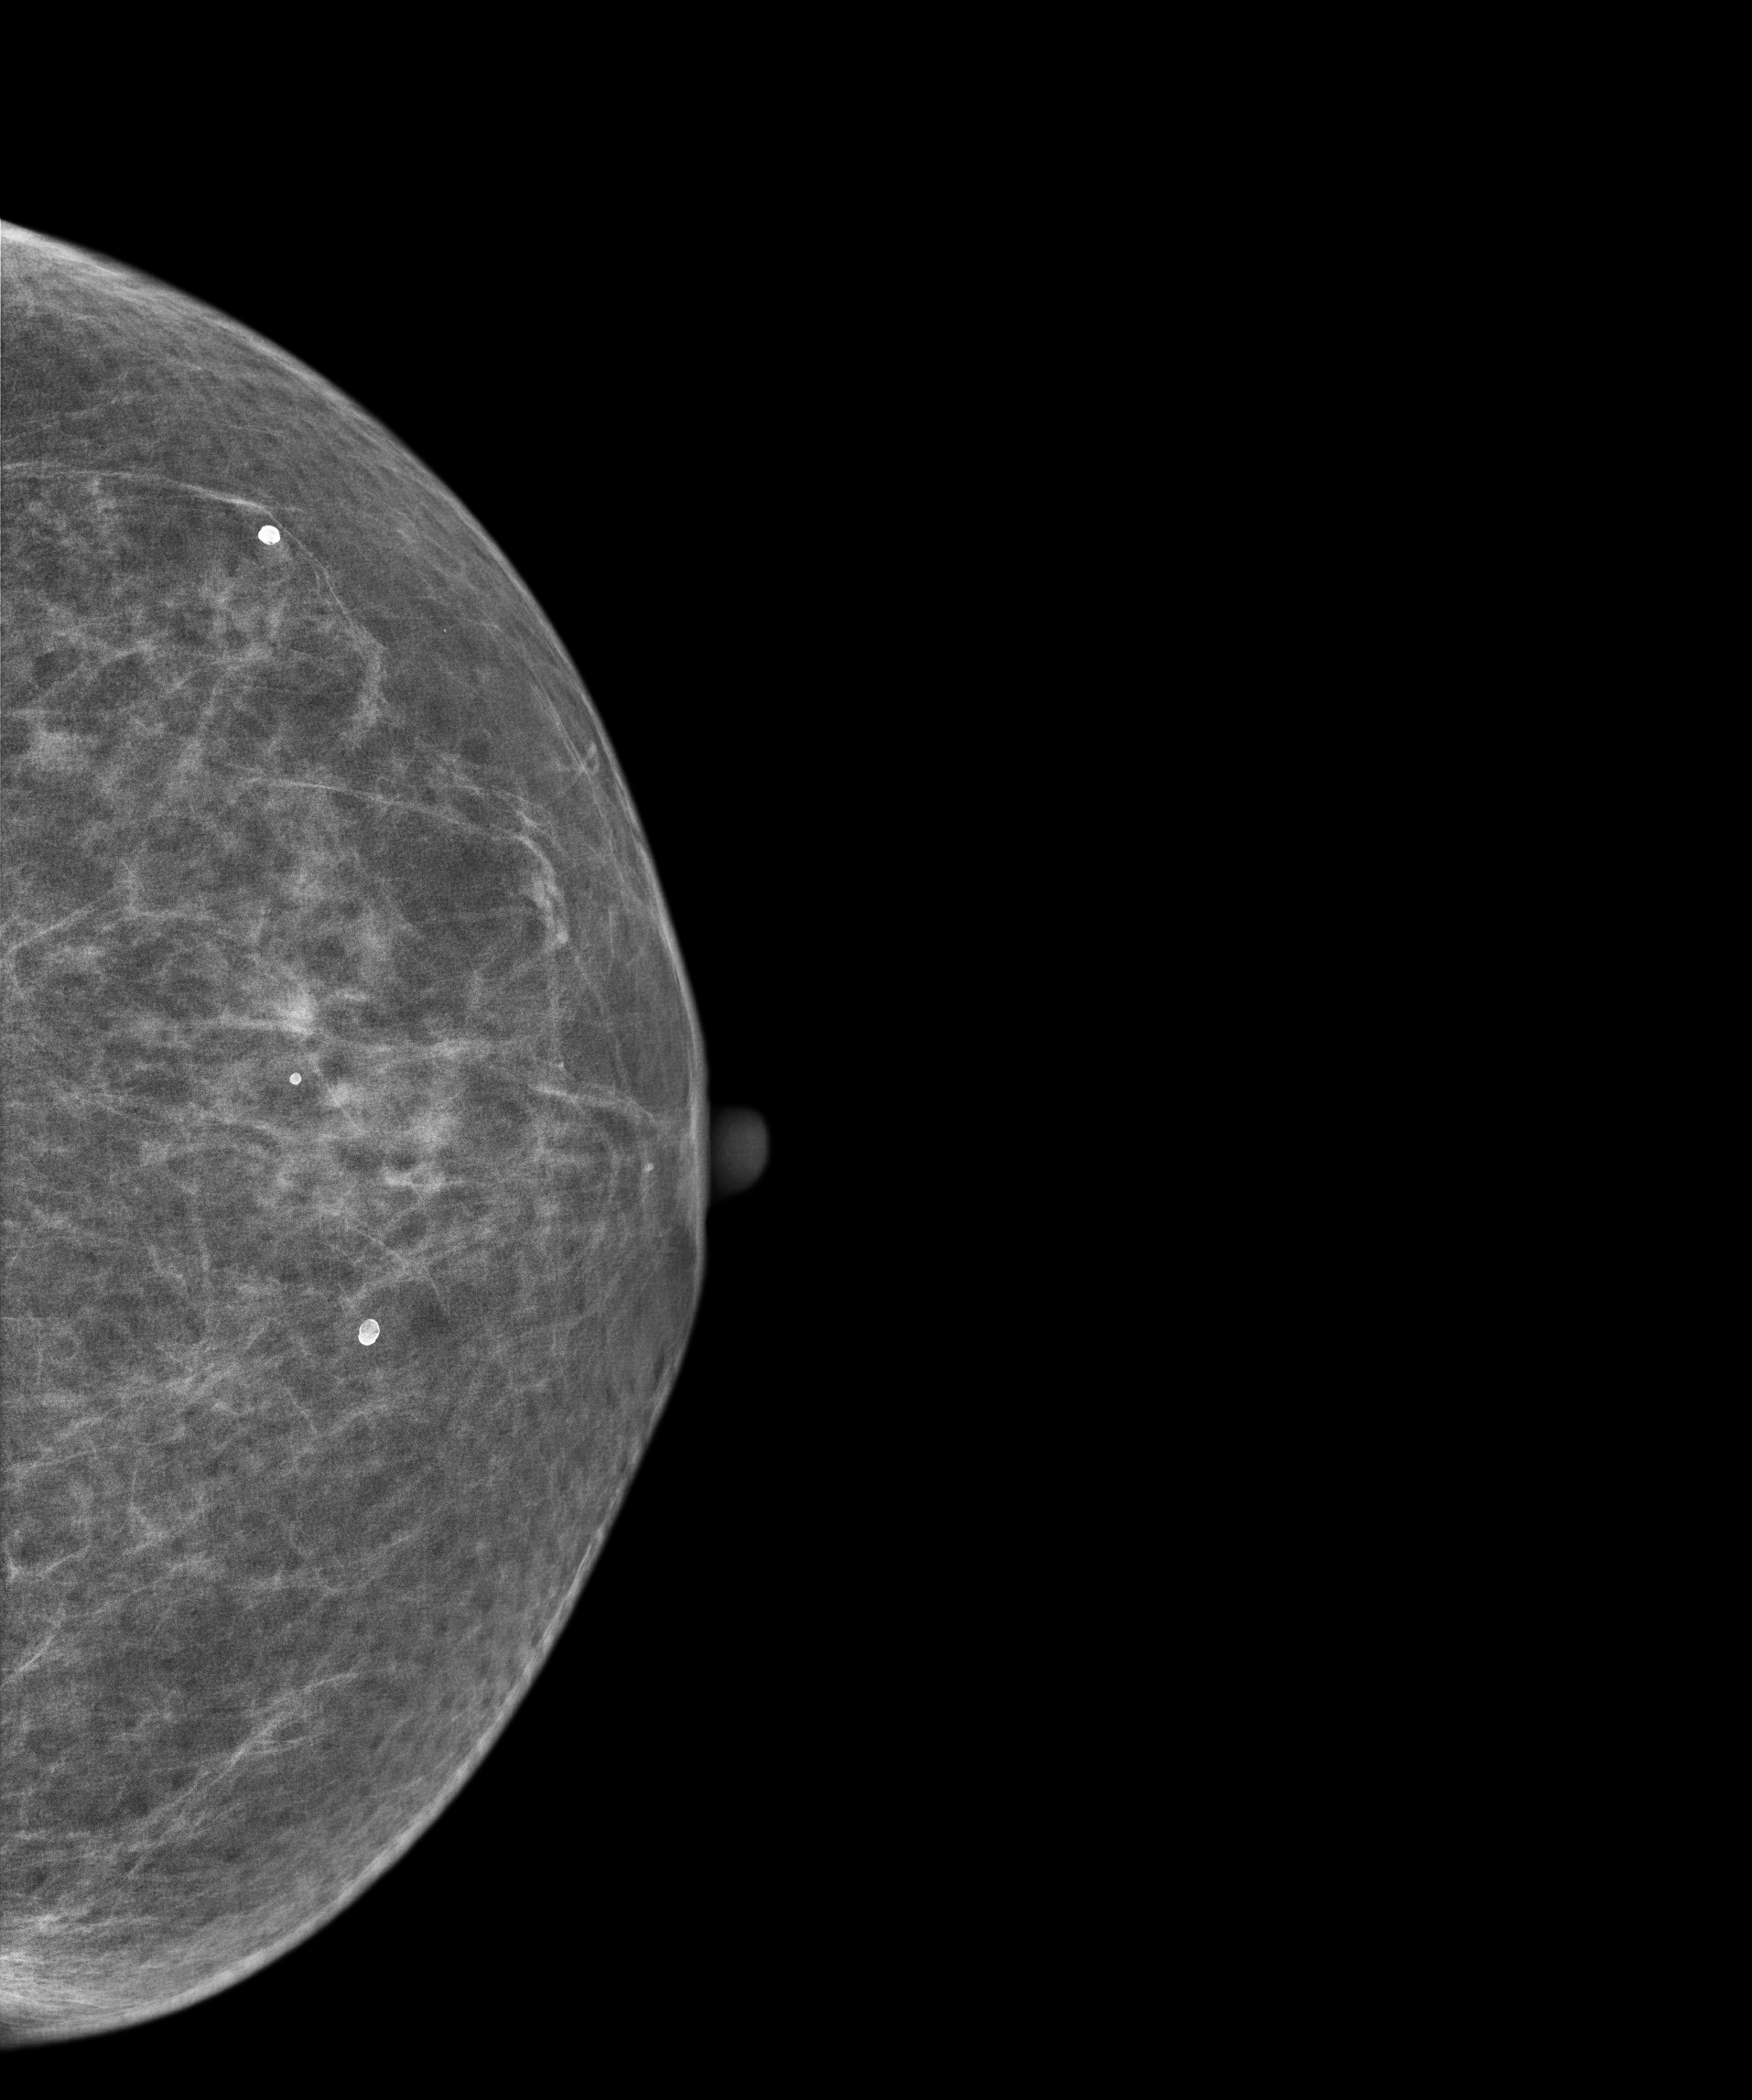
CC mammogram of the left breast. 61 y/o patient.
Contralateral breast — no documented abnormality on this side.